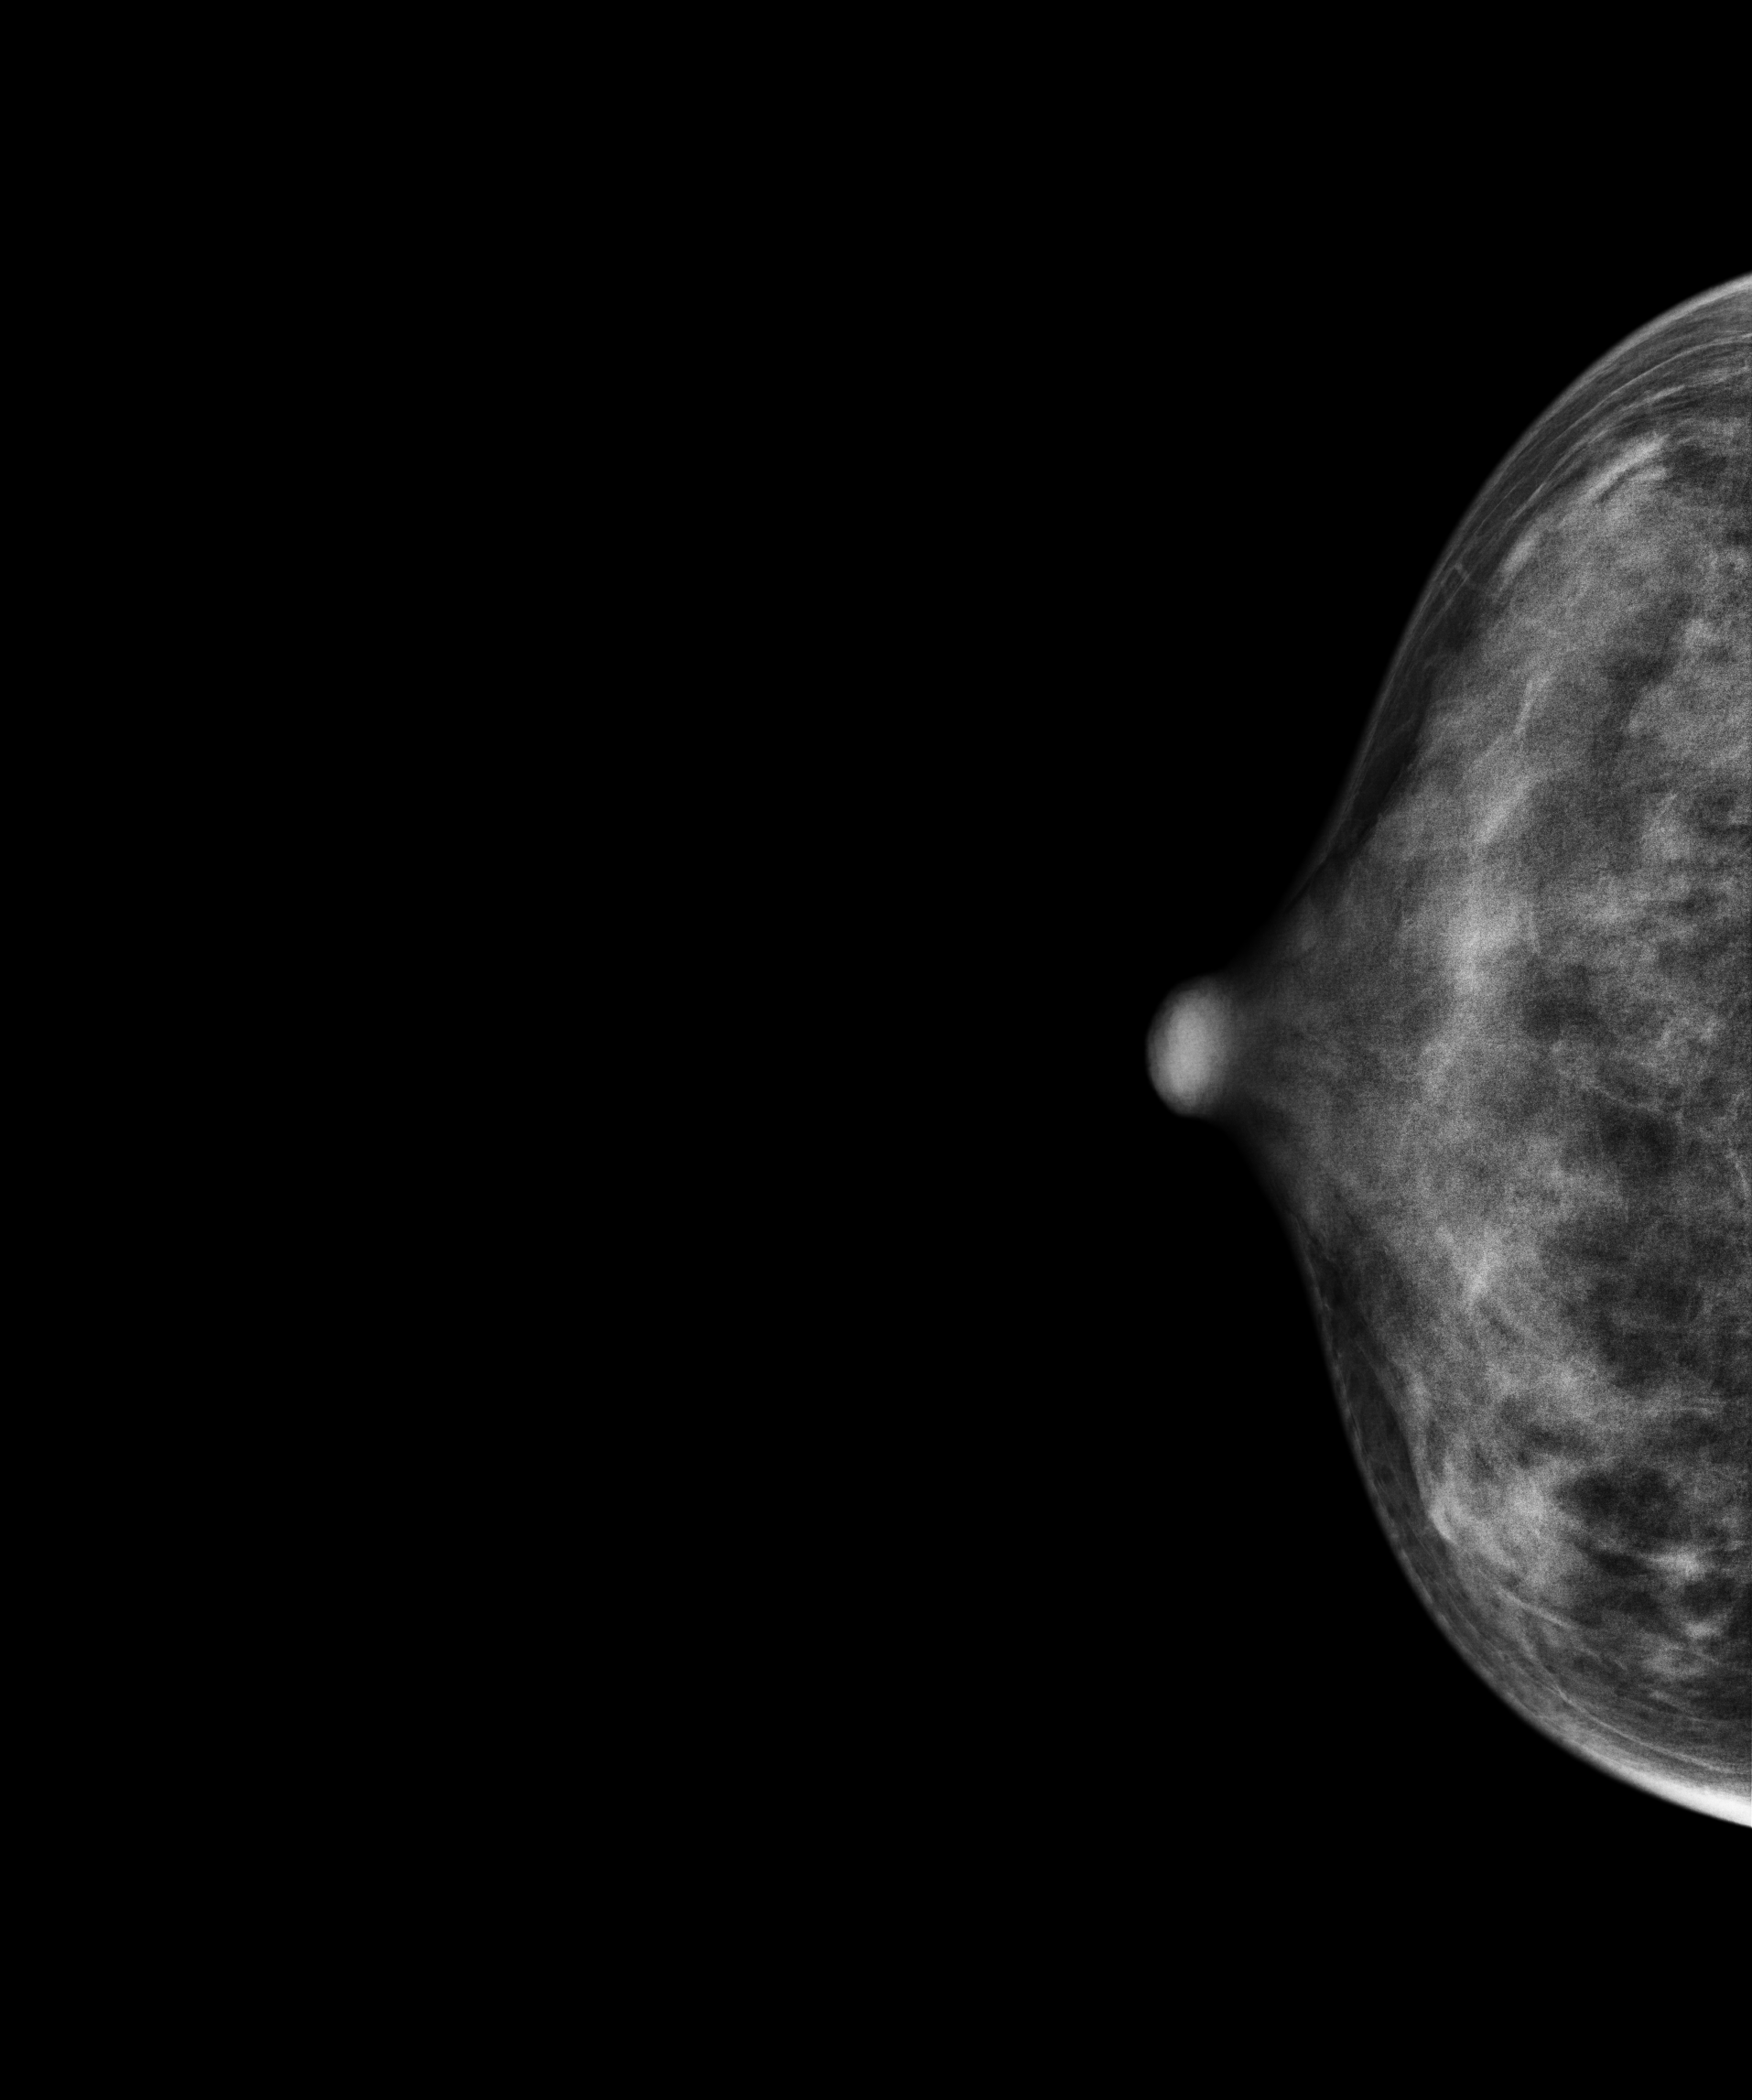
Mammogram — right CC. 33-year-old patient.
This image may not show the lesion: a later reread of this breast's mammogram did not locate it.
This breast has a mass, histologically confirmed malignant. Molecular subtype: luminal A.